Left-breast mammogram, MLO. 46 y/o patient.
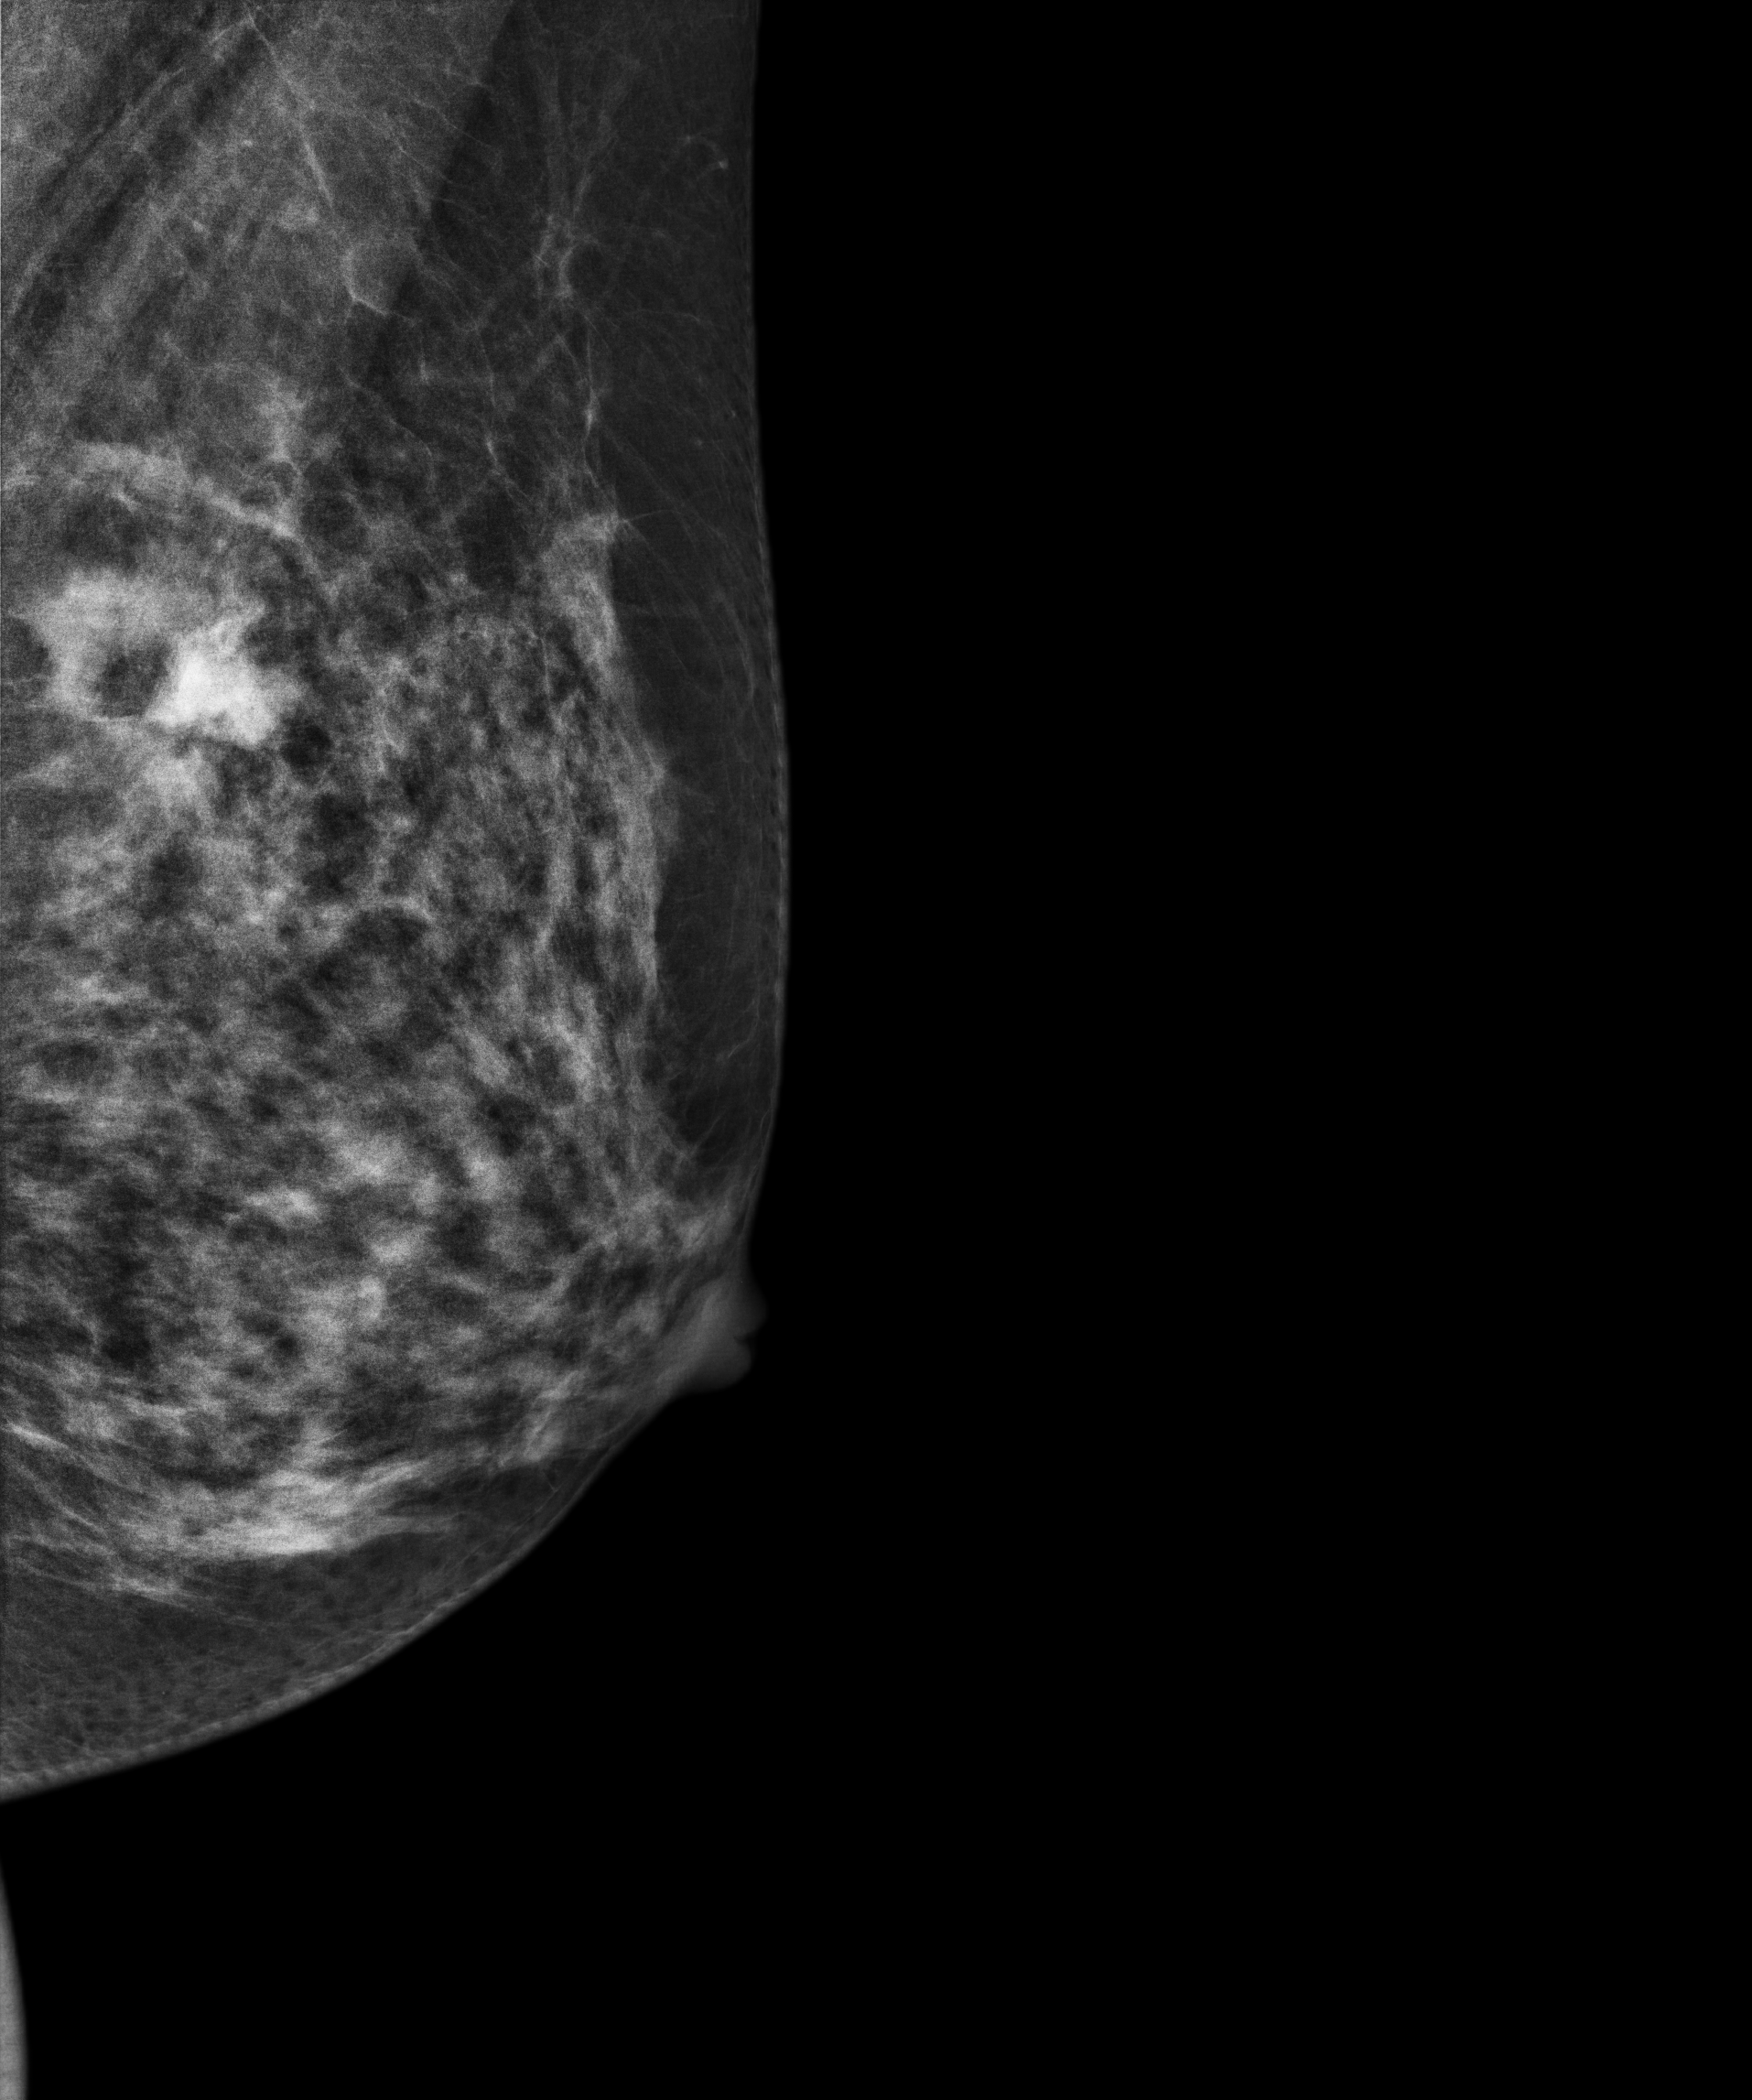
This breast has a mass, histologically confirmed malignant. Molecular subtype: luminal A.